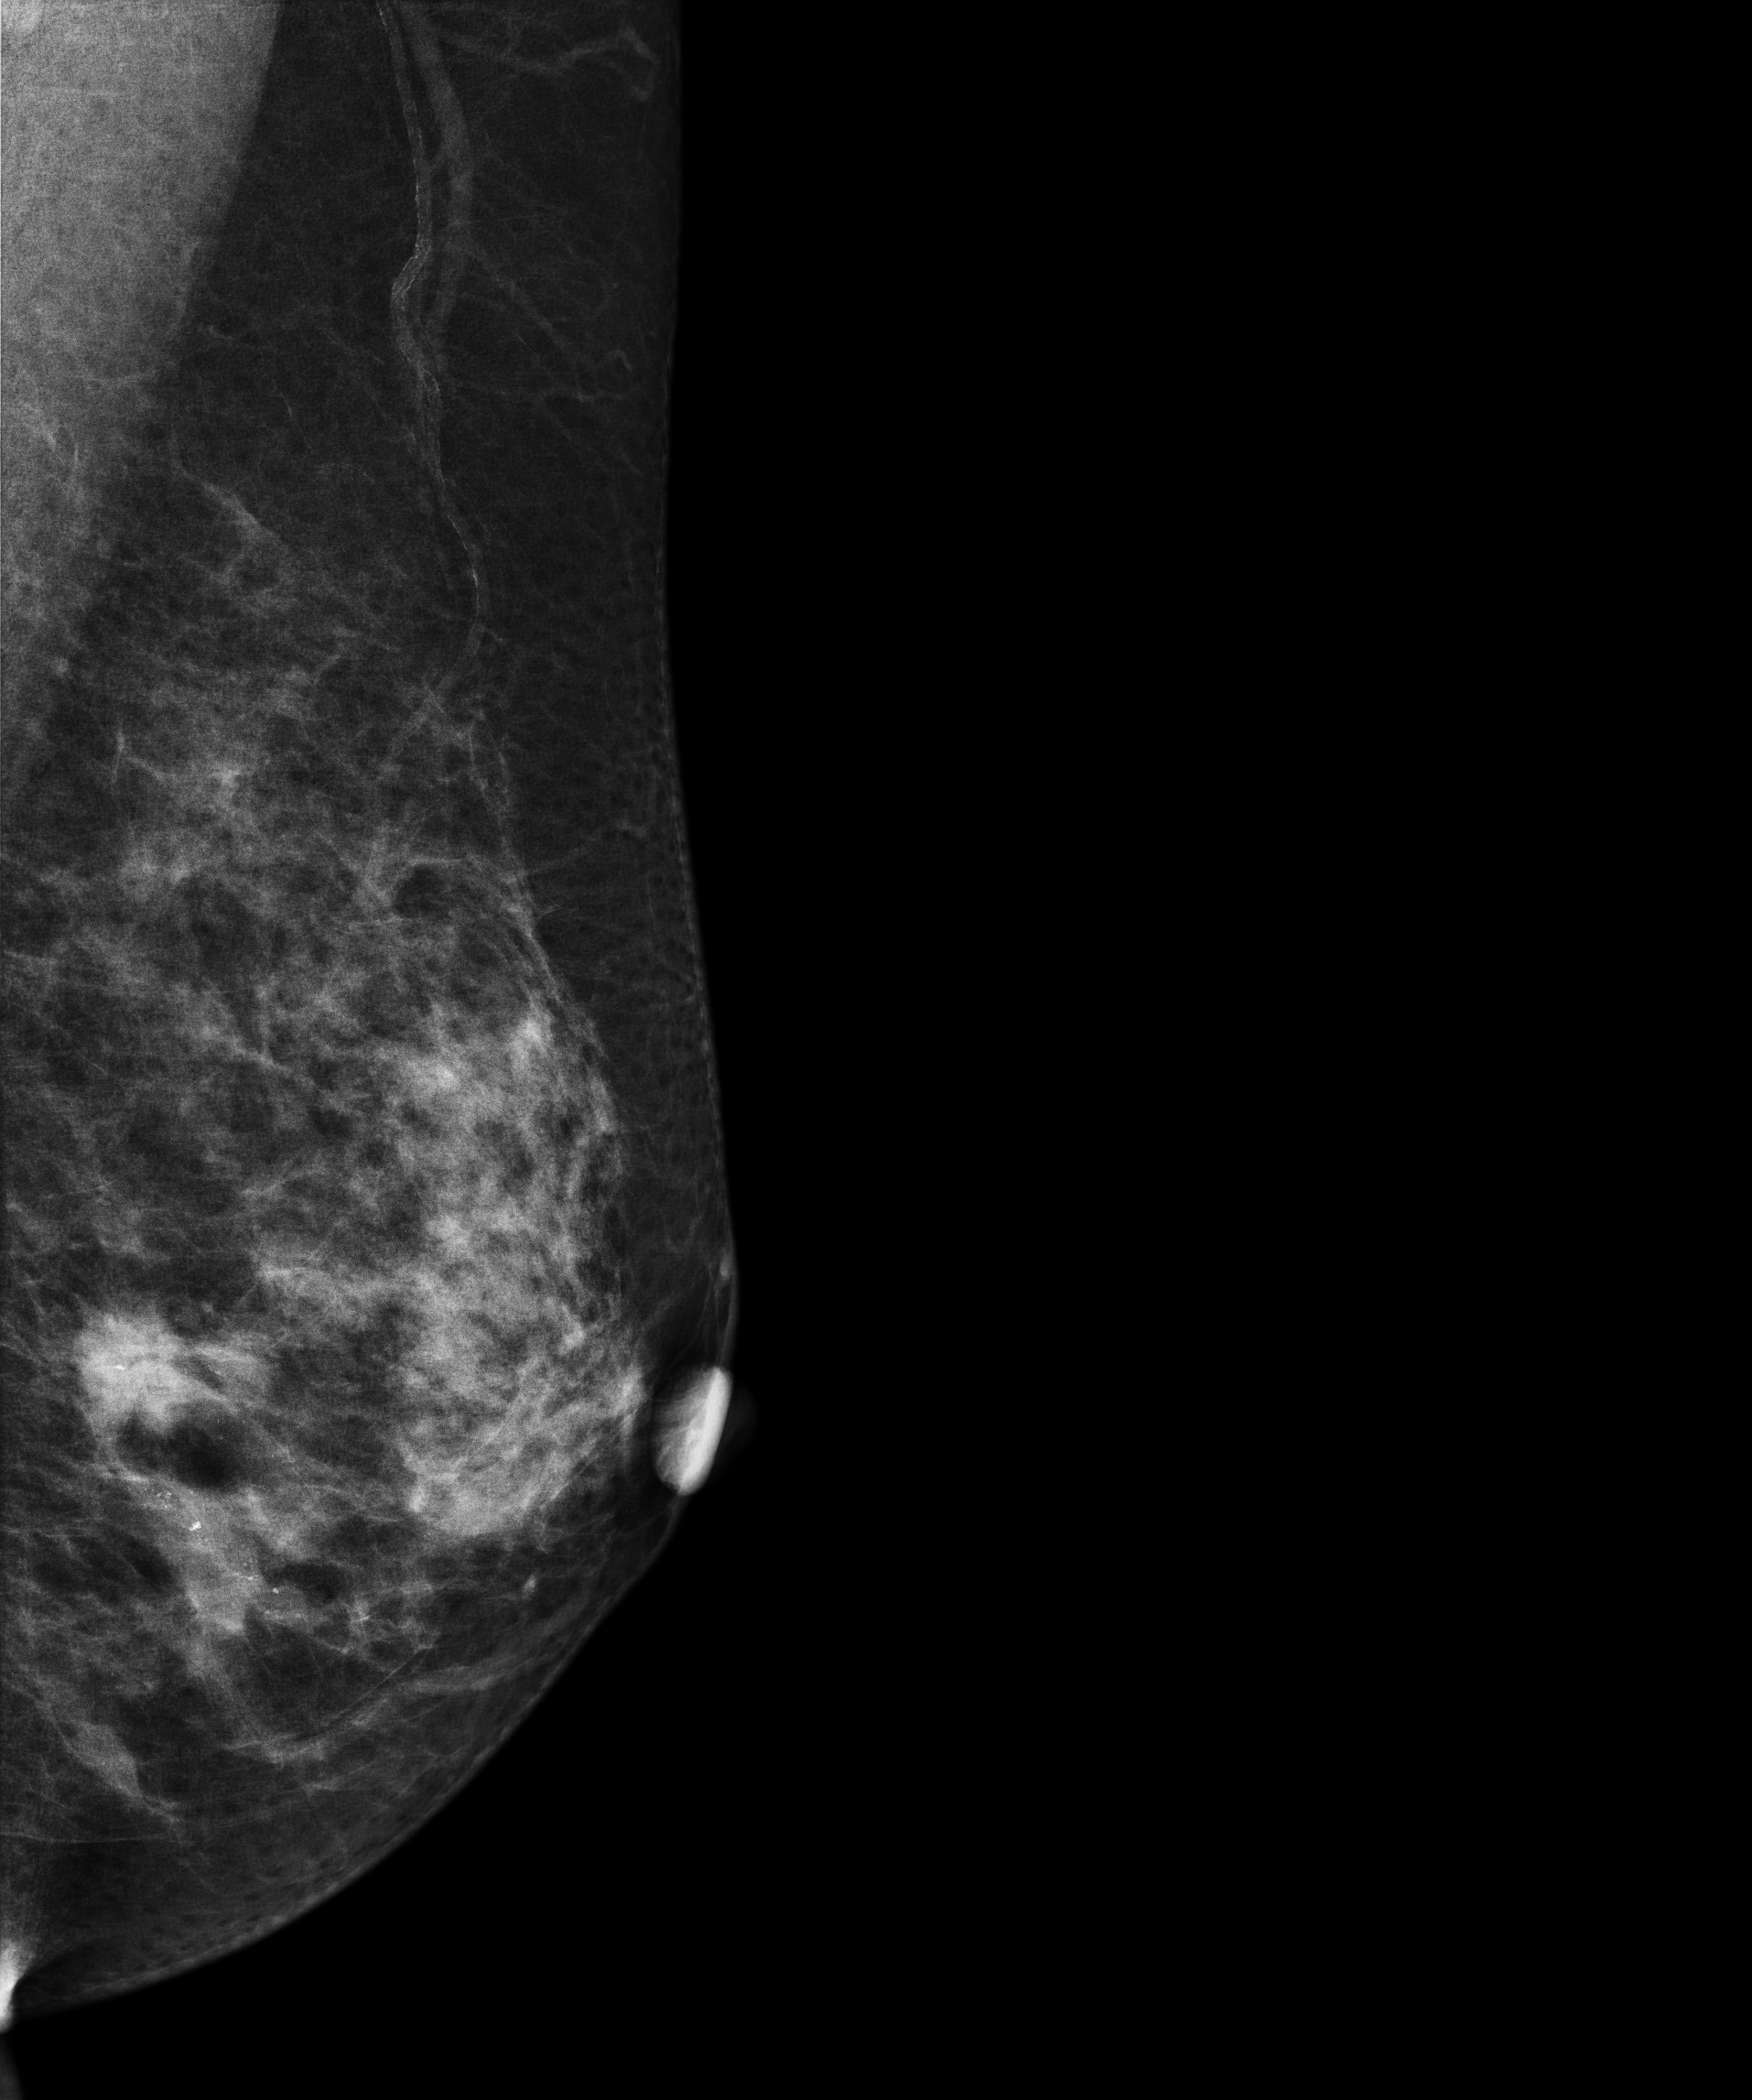
Digital mammography. Left breast, MLO projection. Patient age 31.
This breast has a mass and calcifications, histologically confirmed malignant. Molecular subtype: luminal B.